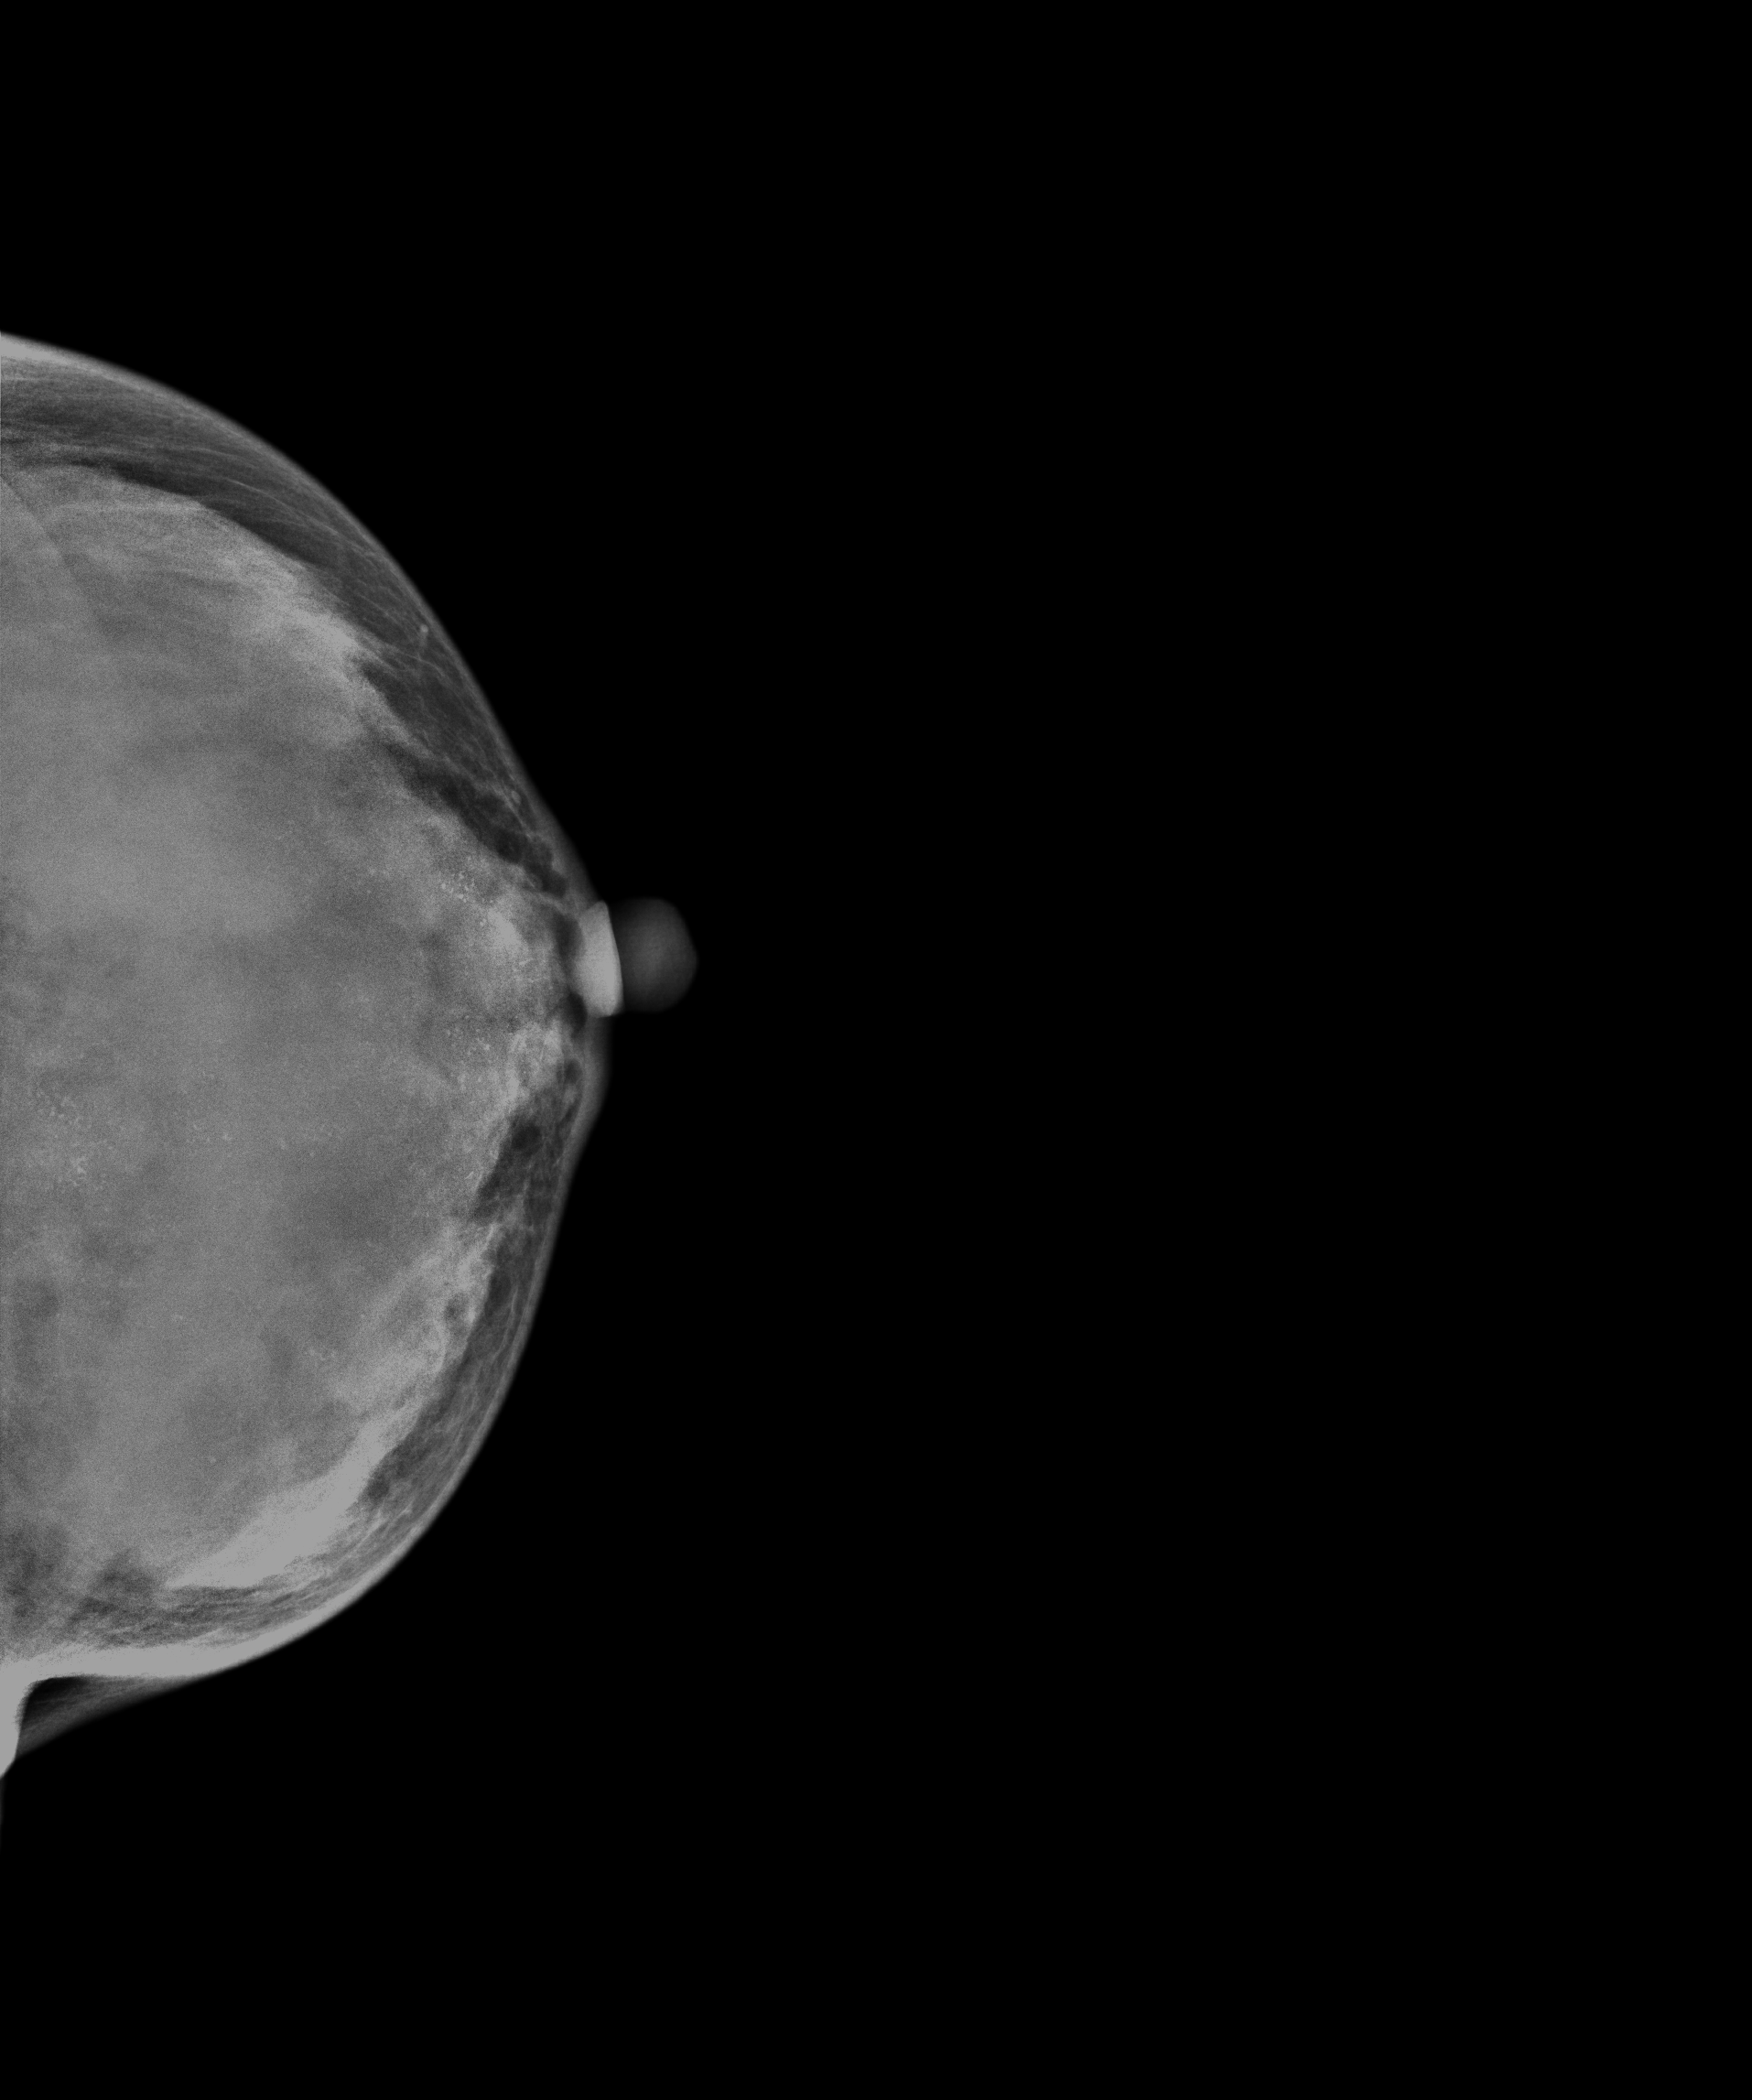
CC mammogram of the left breast. 34 y/o patient.
This breast has a mass and calcifications, biopsy-proven malignant. Molecular subtype: luminal B.